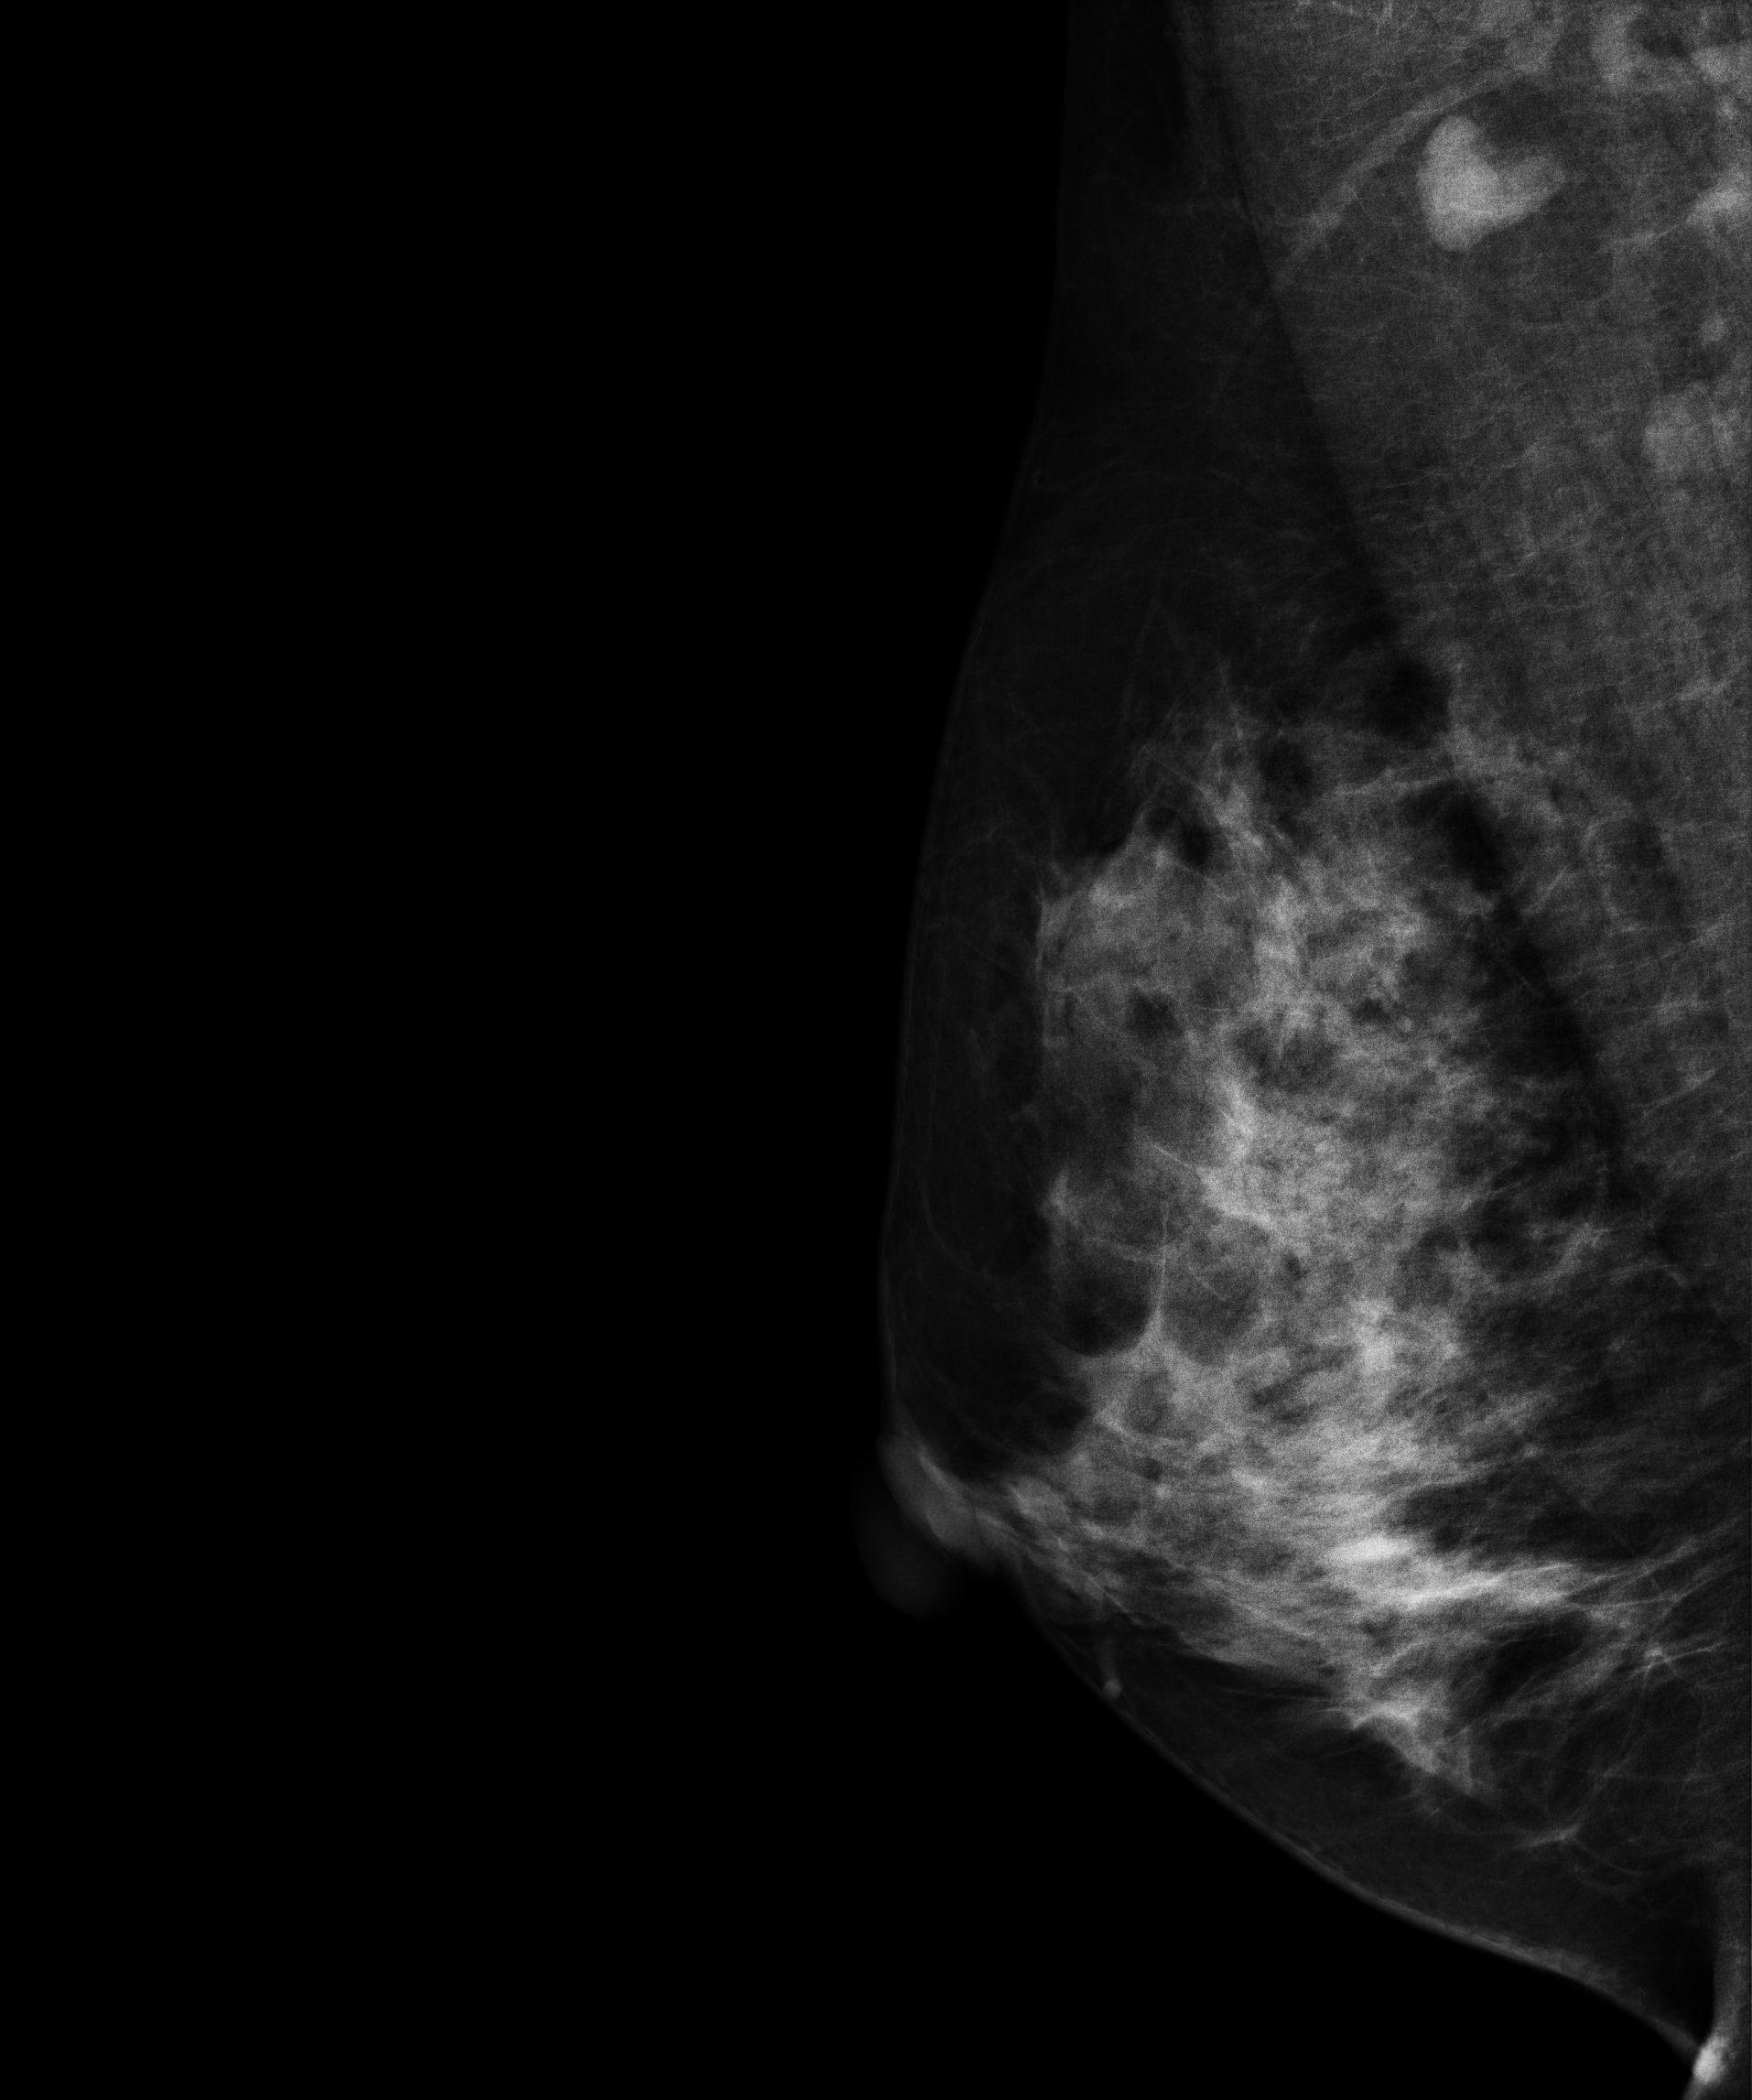
Digital mammography. Right breast, MLO projection. Patient age 44.
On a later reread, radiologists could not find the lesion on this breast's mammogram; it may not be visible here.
This breast has a mass, pathology-confirmed malignant.